Mammogram — left MLO. Patient age 49.
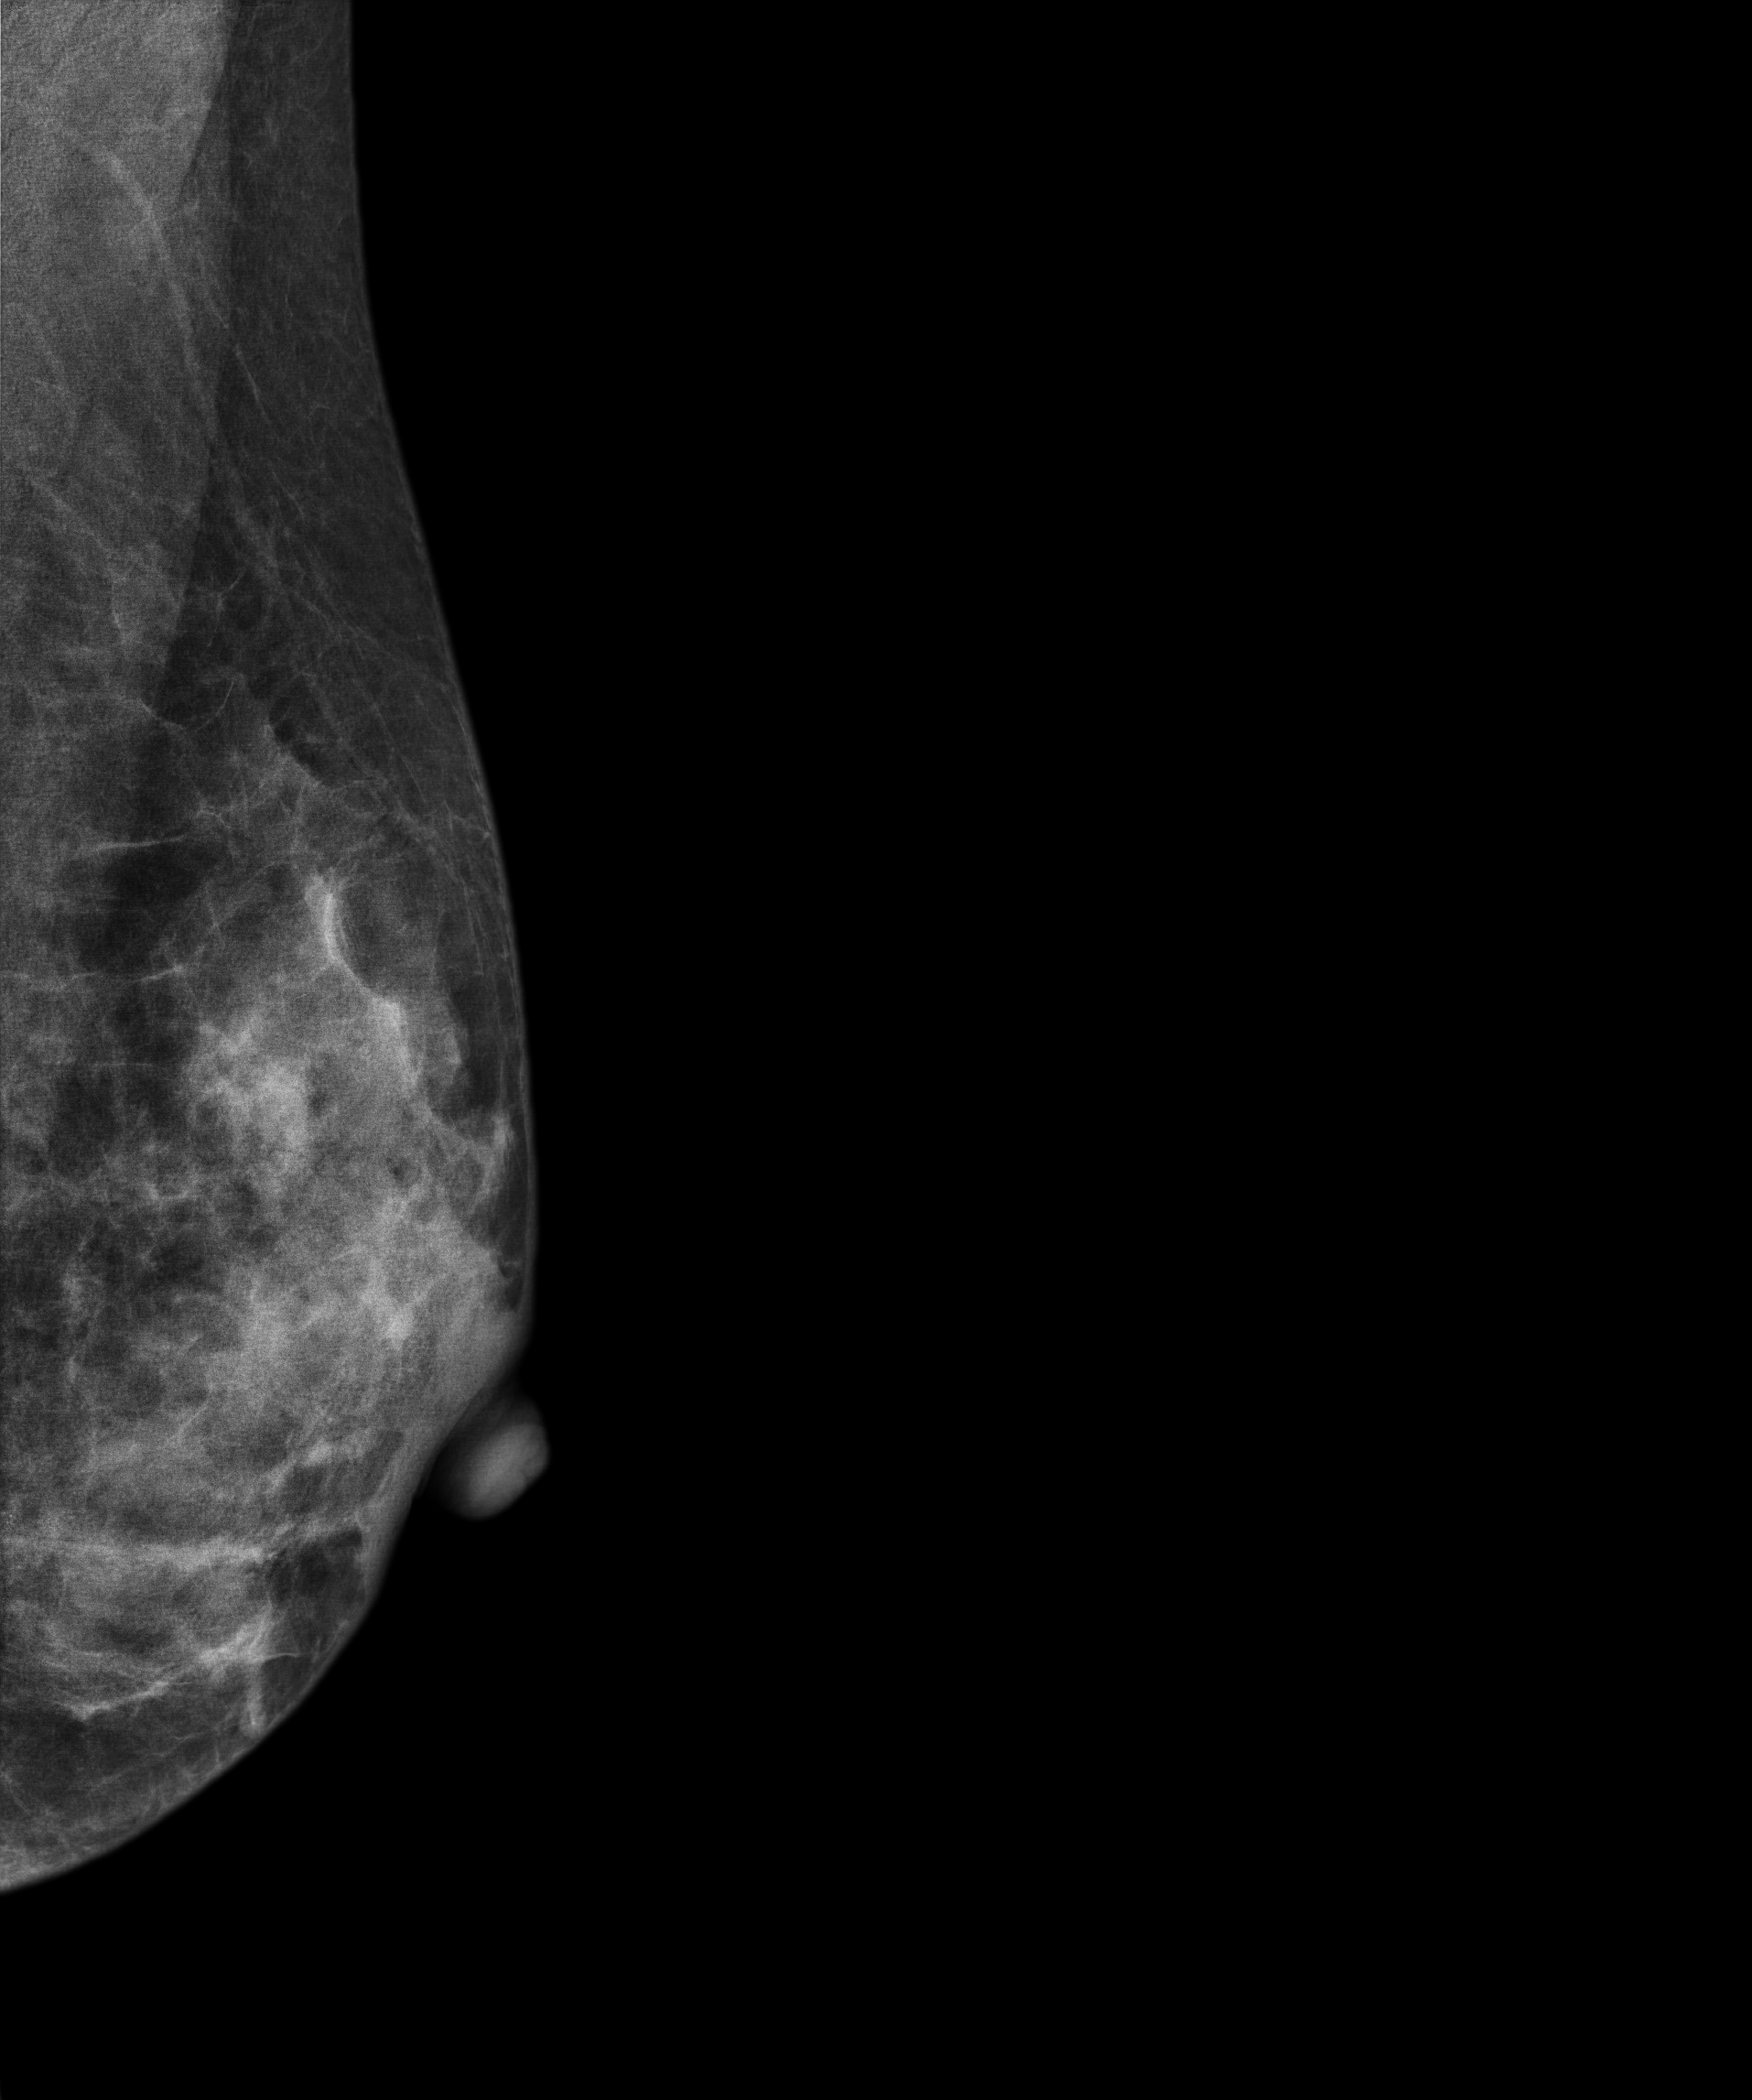
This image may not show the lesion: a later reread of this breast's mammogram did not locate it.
This breast has a mass, pathology-confirmed benign.